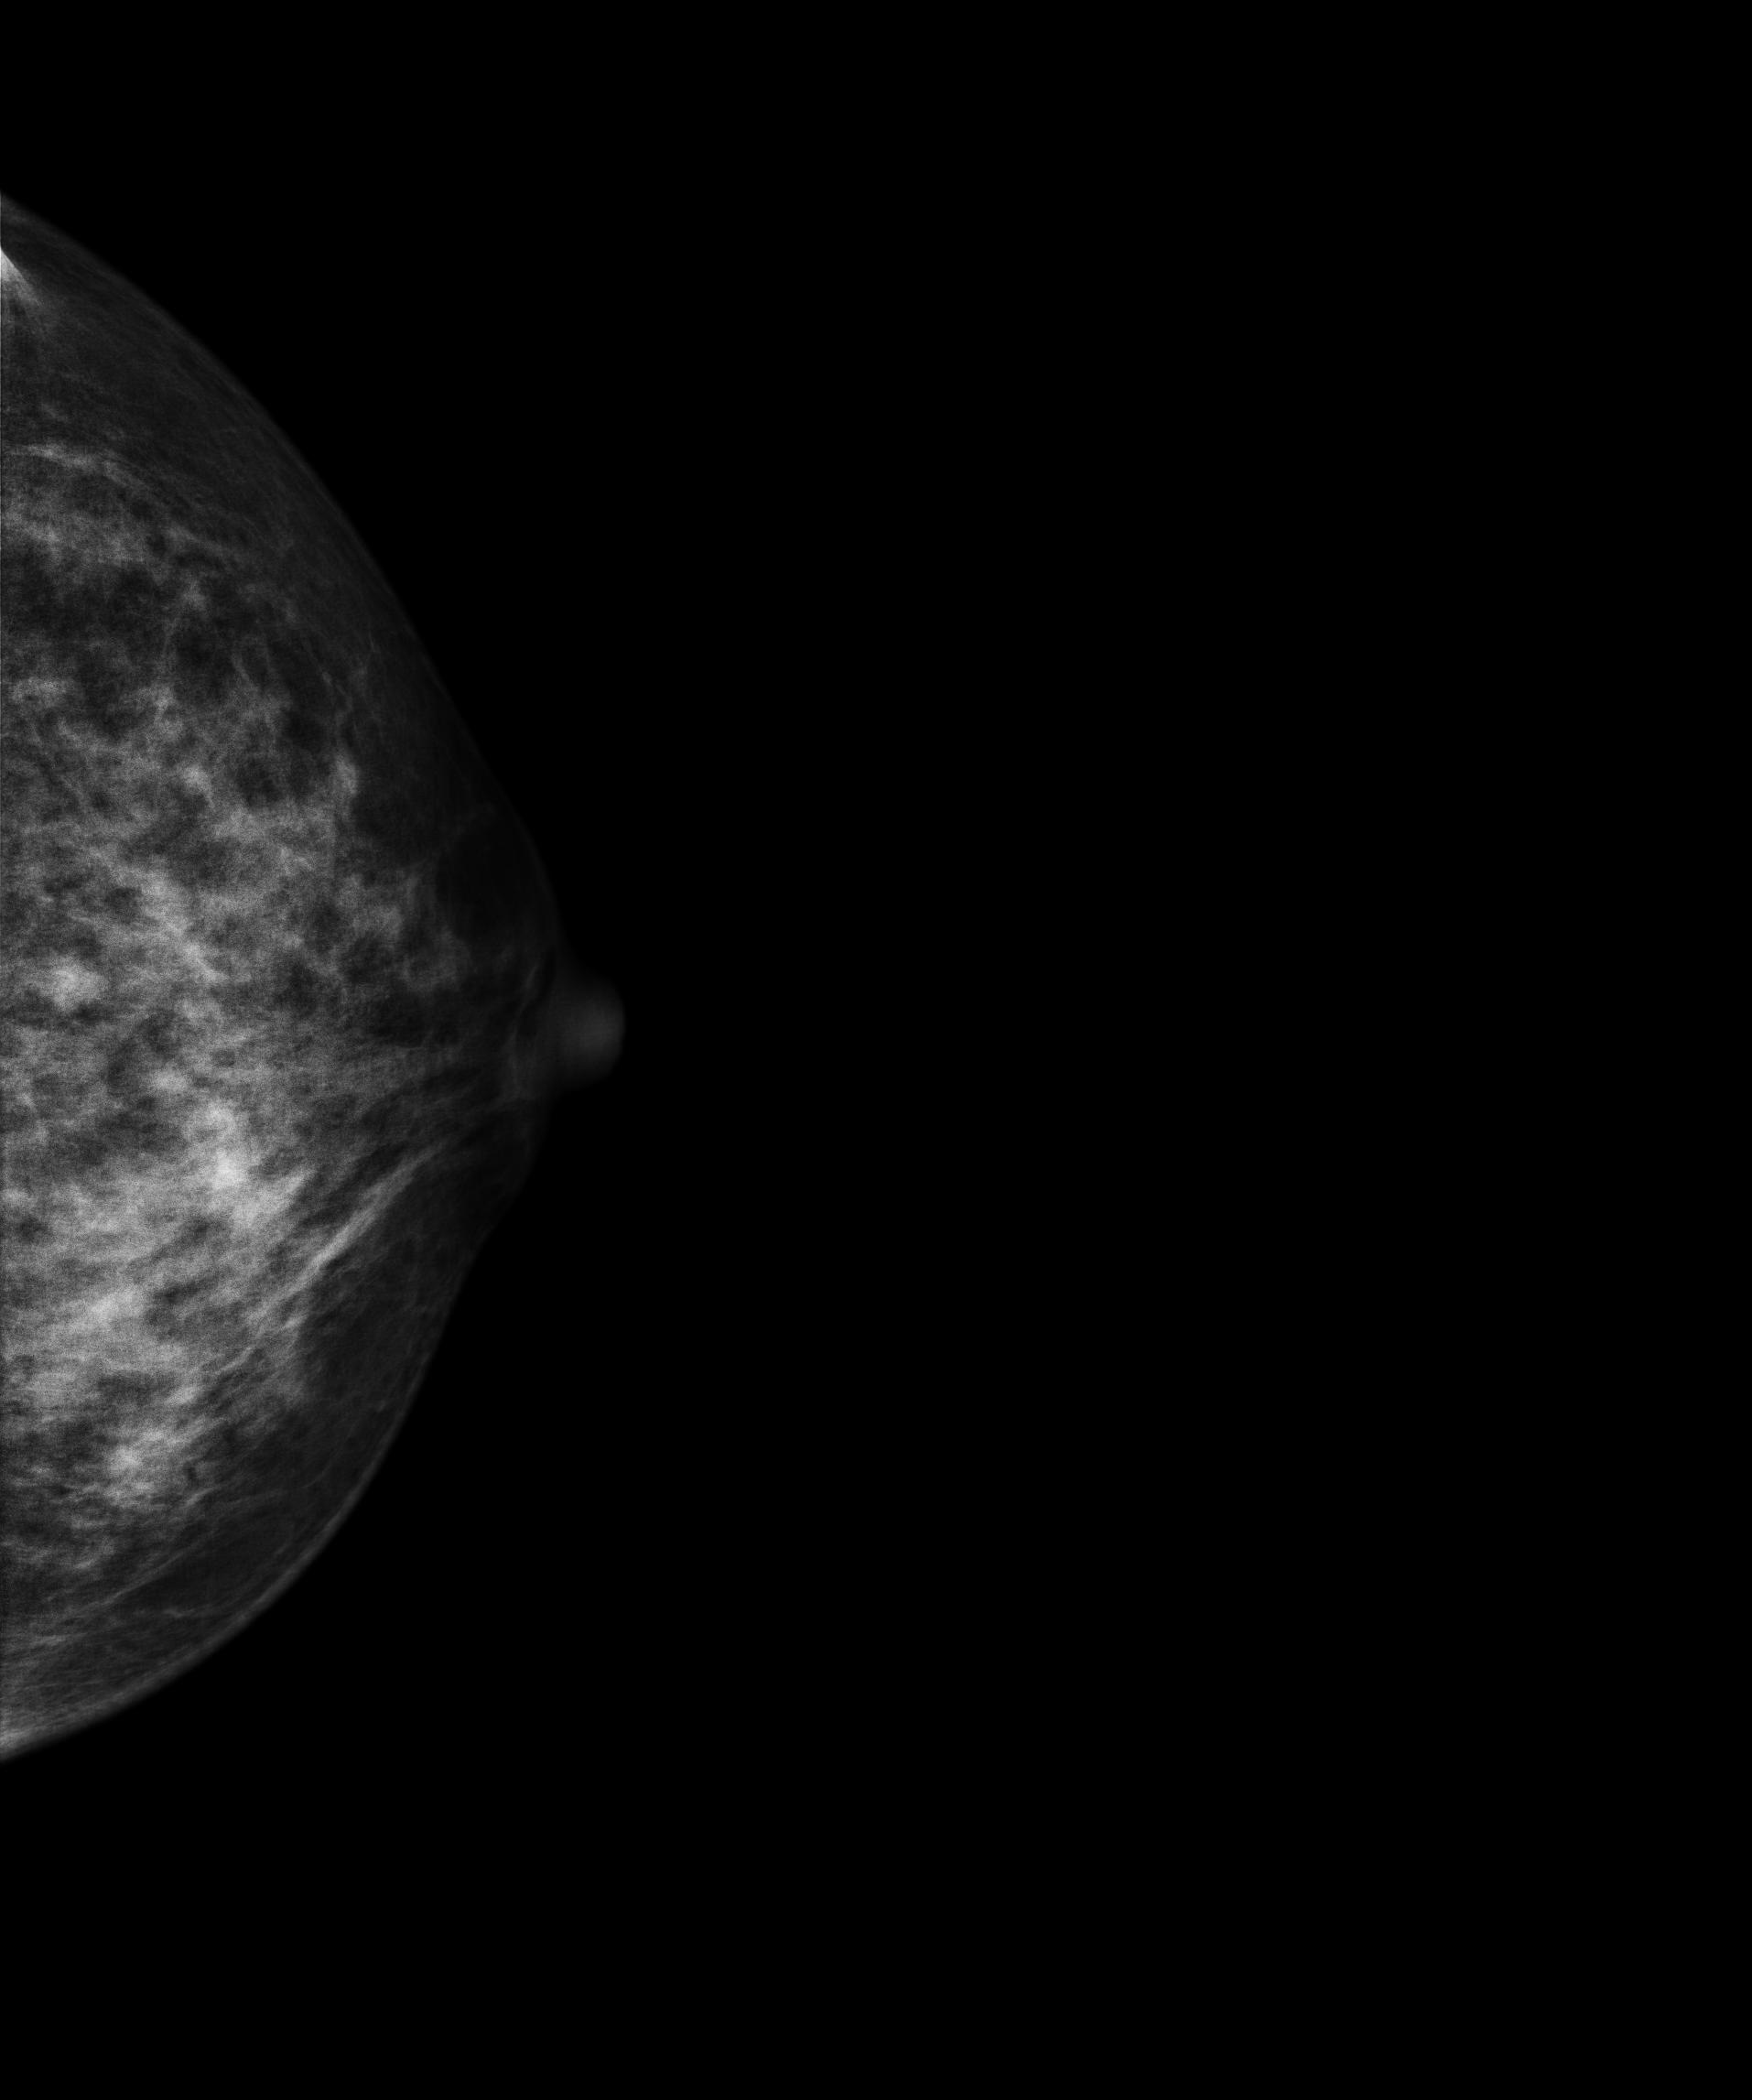
Left-breast mammogram, CC. Patient age 52.
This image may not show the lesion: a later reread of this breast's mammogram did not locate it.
This breast has a mass, pathology-confirmed benign.